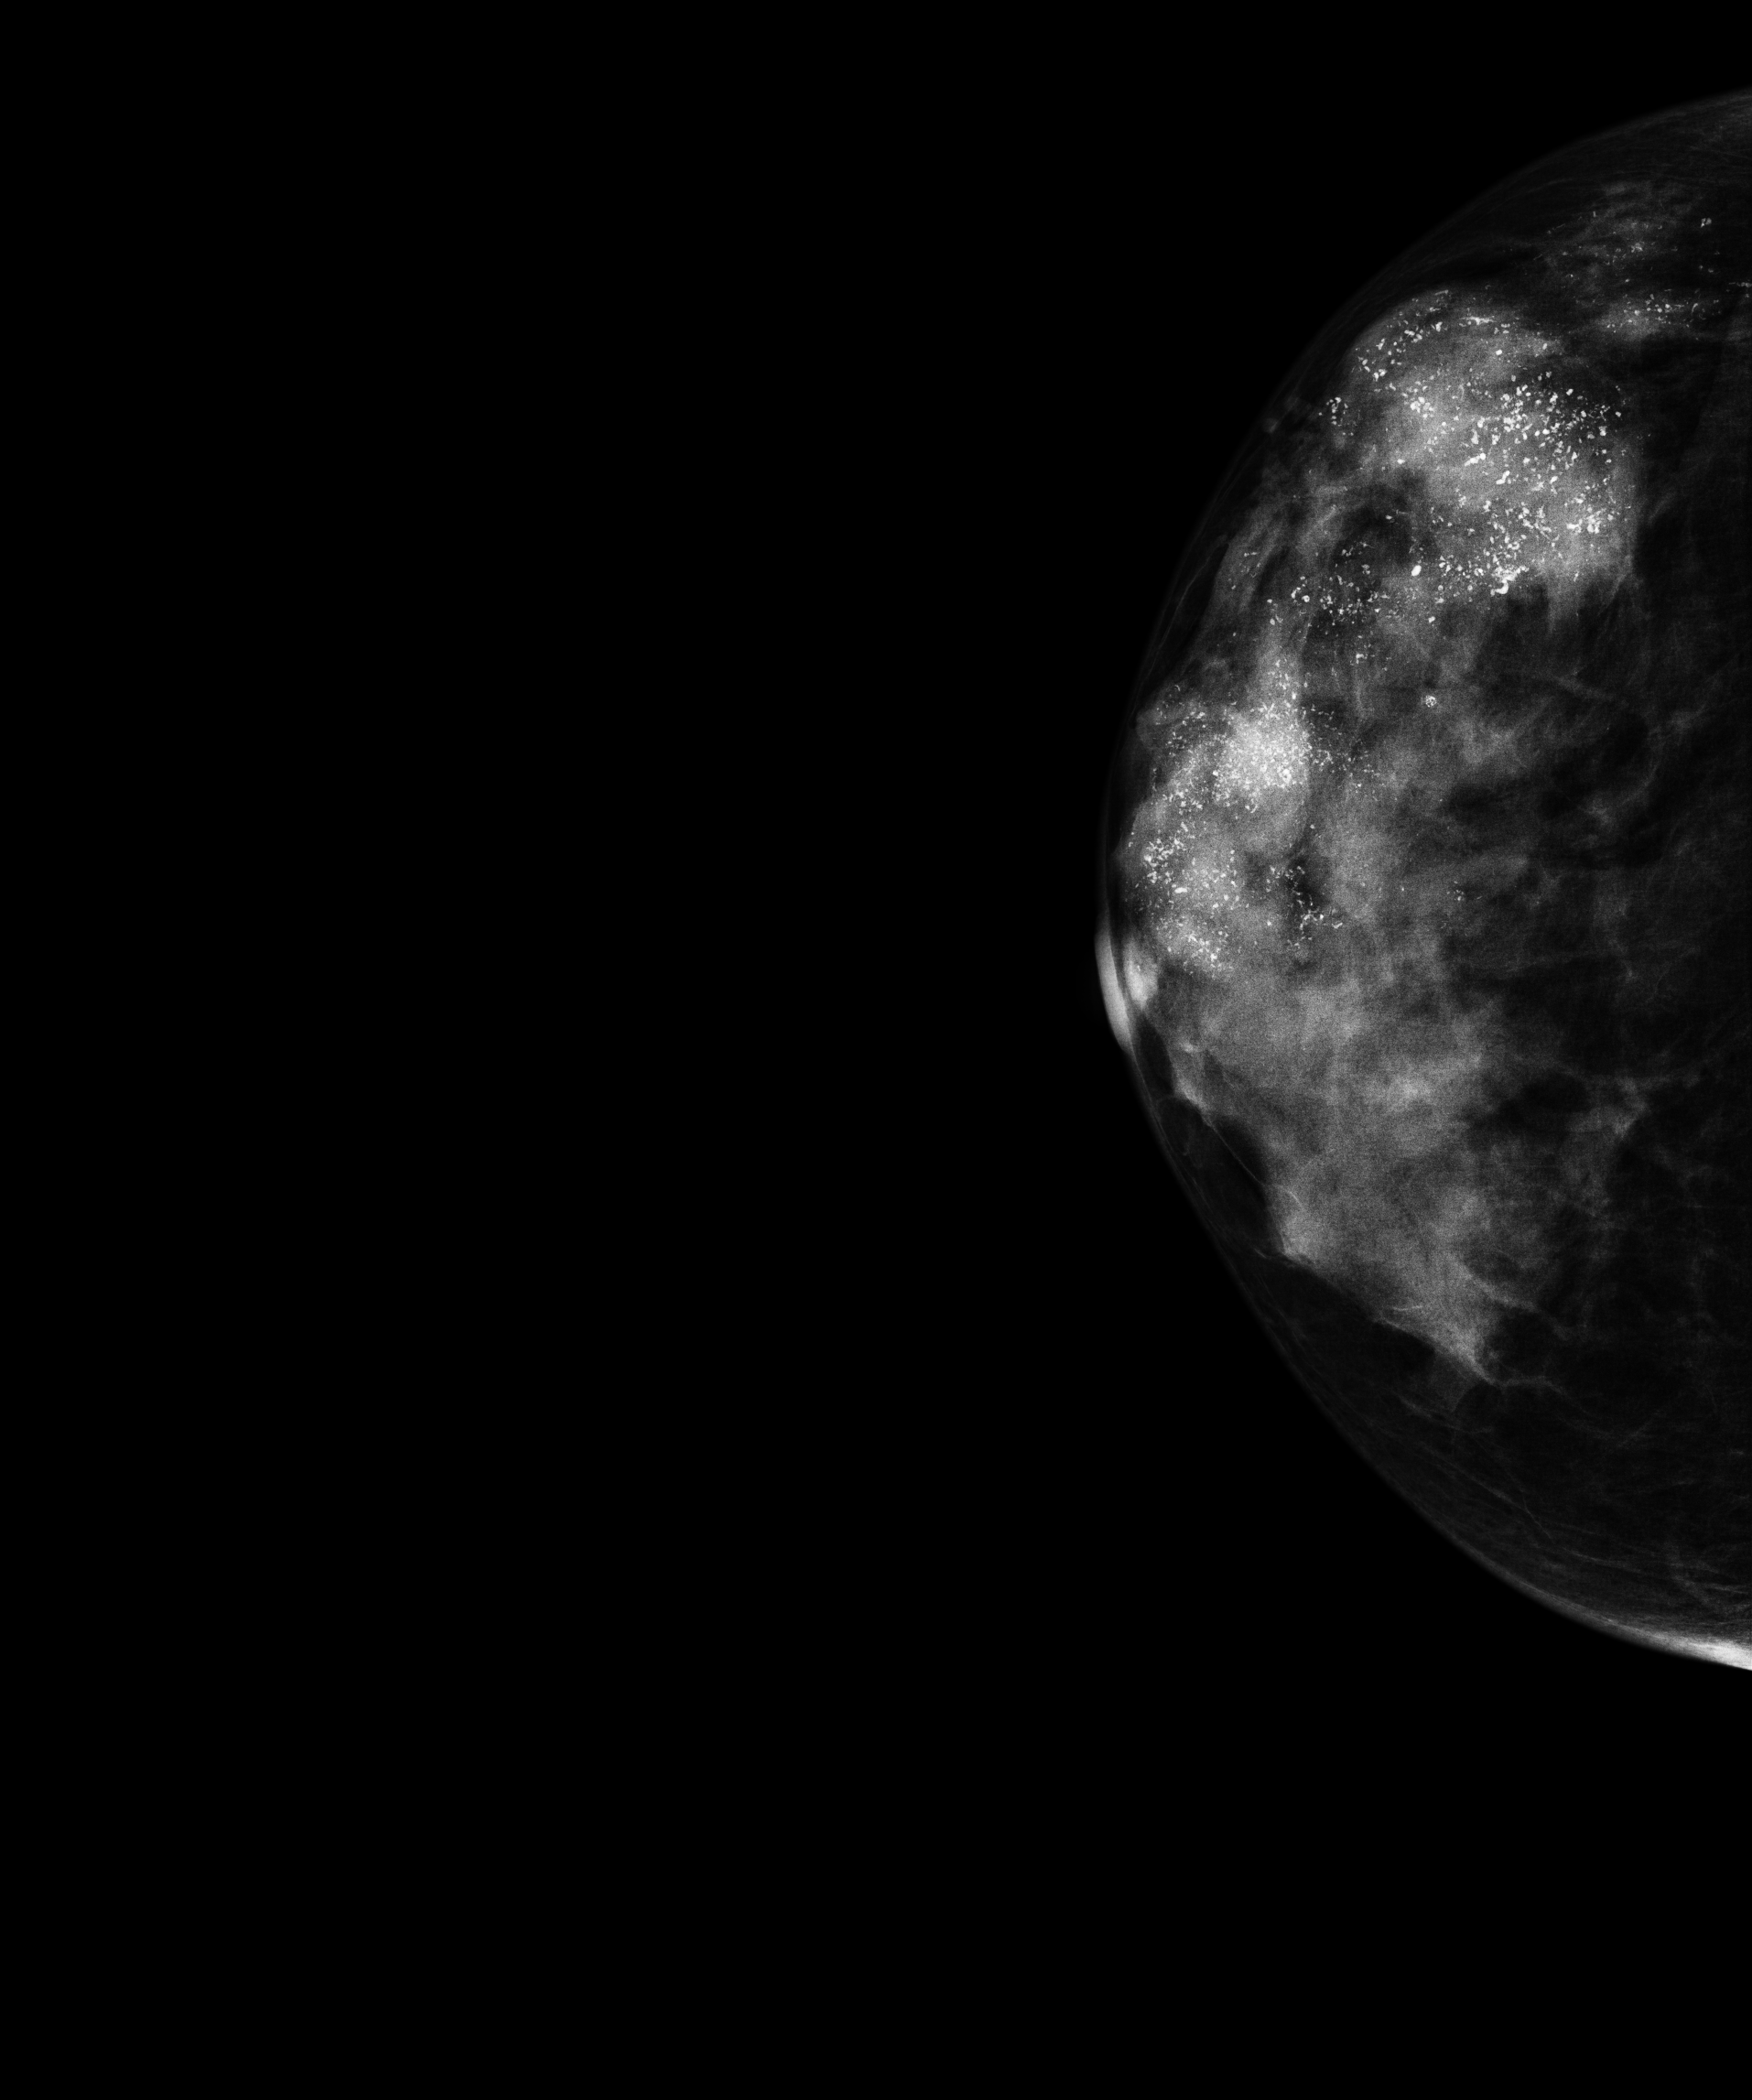
Digital mammography. Right breast, CC projection. 60-year-old patient.
This breast has a mass and calcifications, biopsy-proven malignant. Molecular subtype: luminal B.